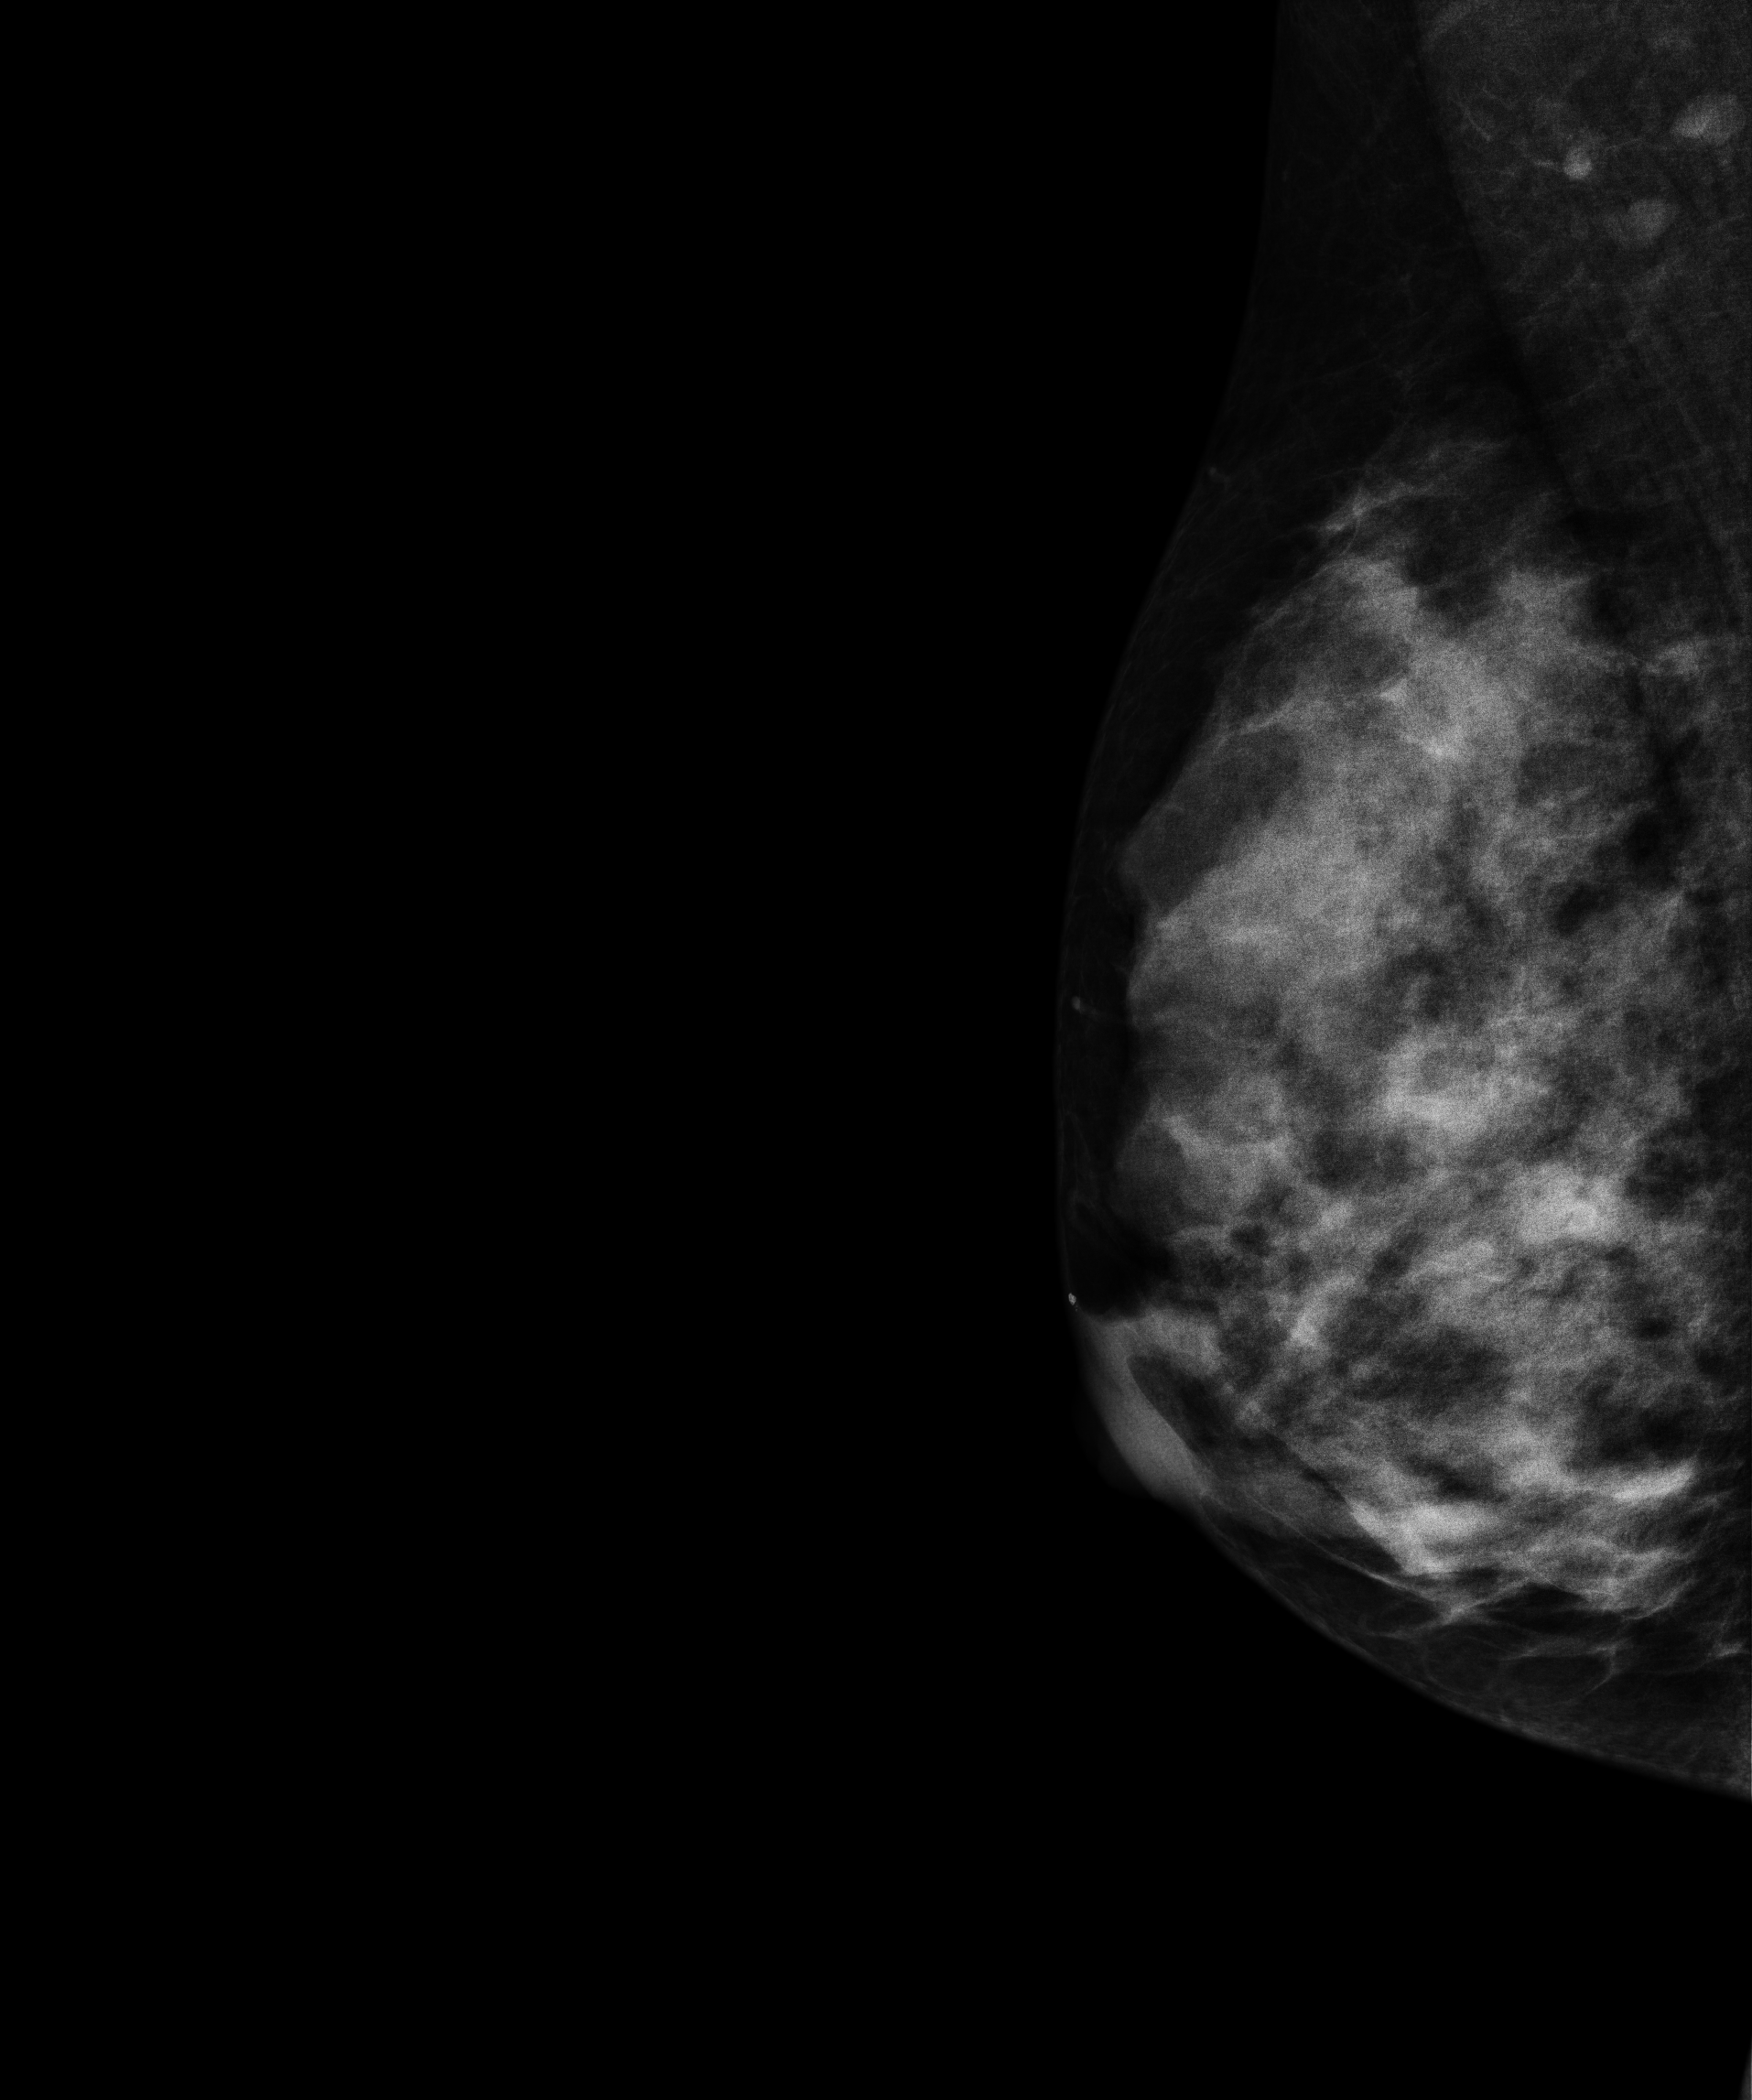
Digital mammography. Right breast, medio-lateral oblique projection. 46-year-old patient.
This breast has a mass, biopsy-proven malignant. Molecular subtype: luminal B.